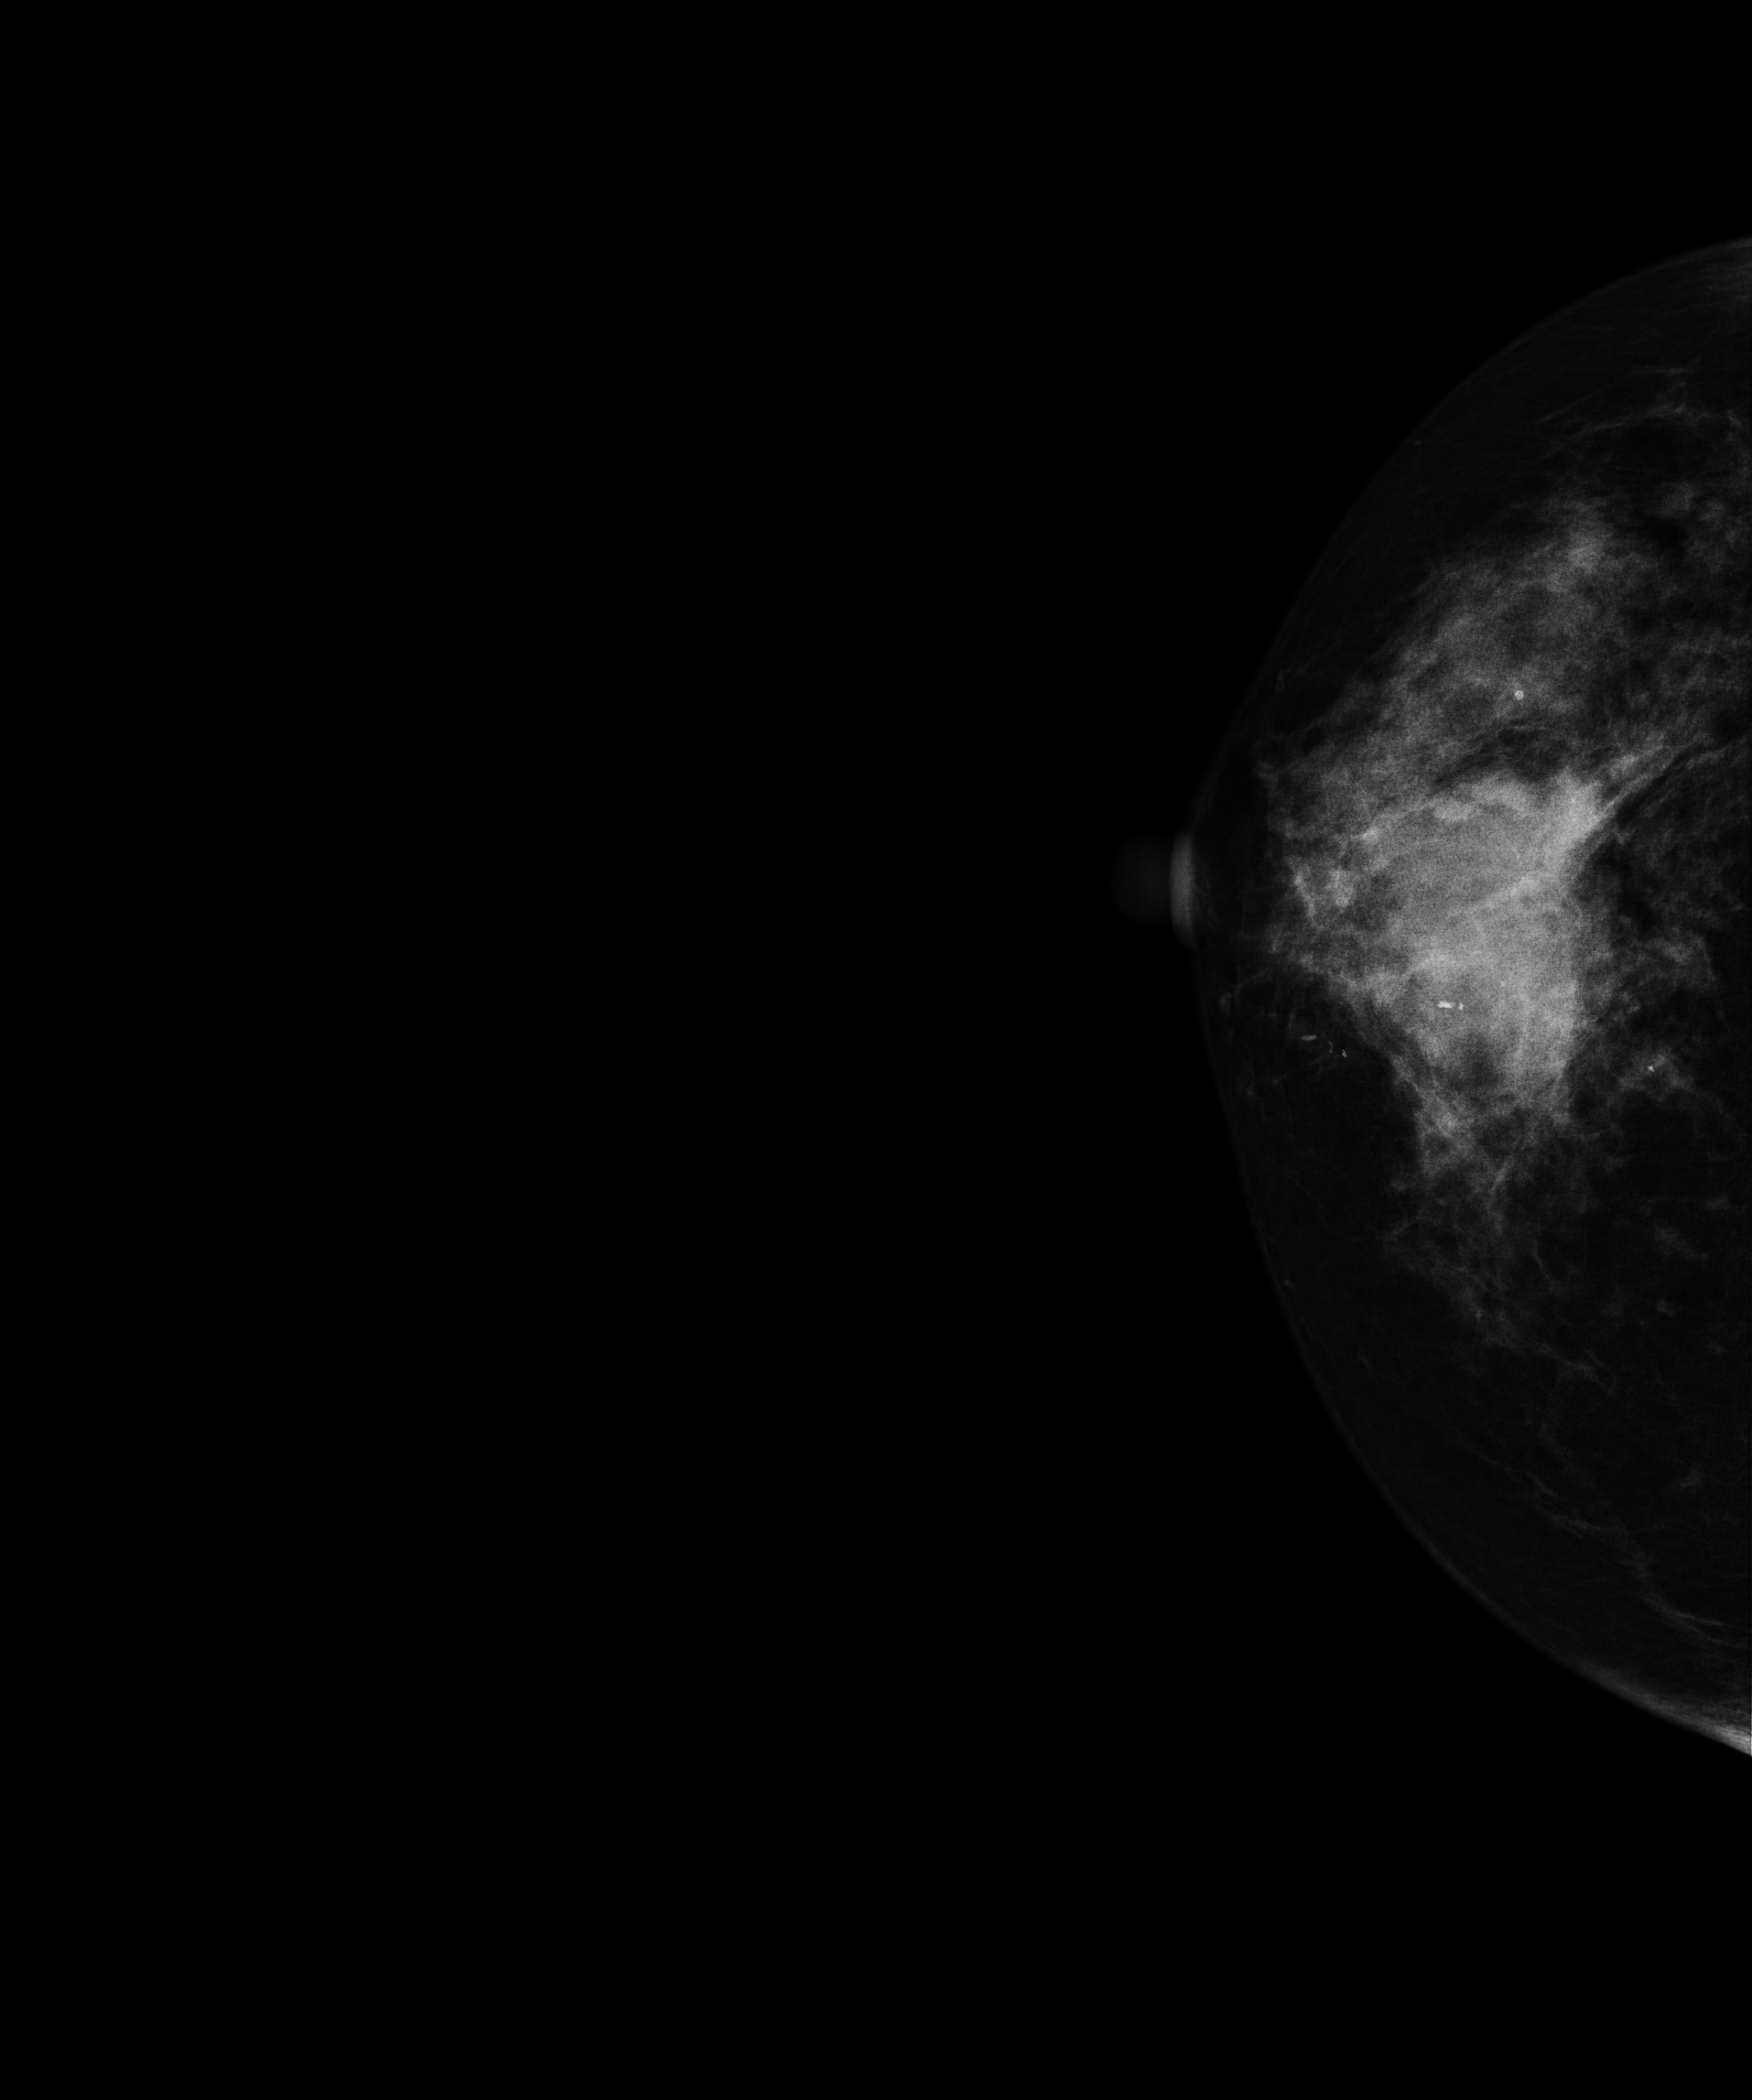
Mammogram — right CC. 68-year-old patient.
This breast has a mass and calcifications, biopsy-proven malignant. Molecular subtype: HER2-enriched.